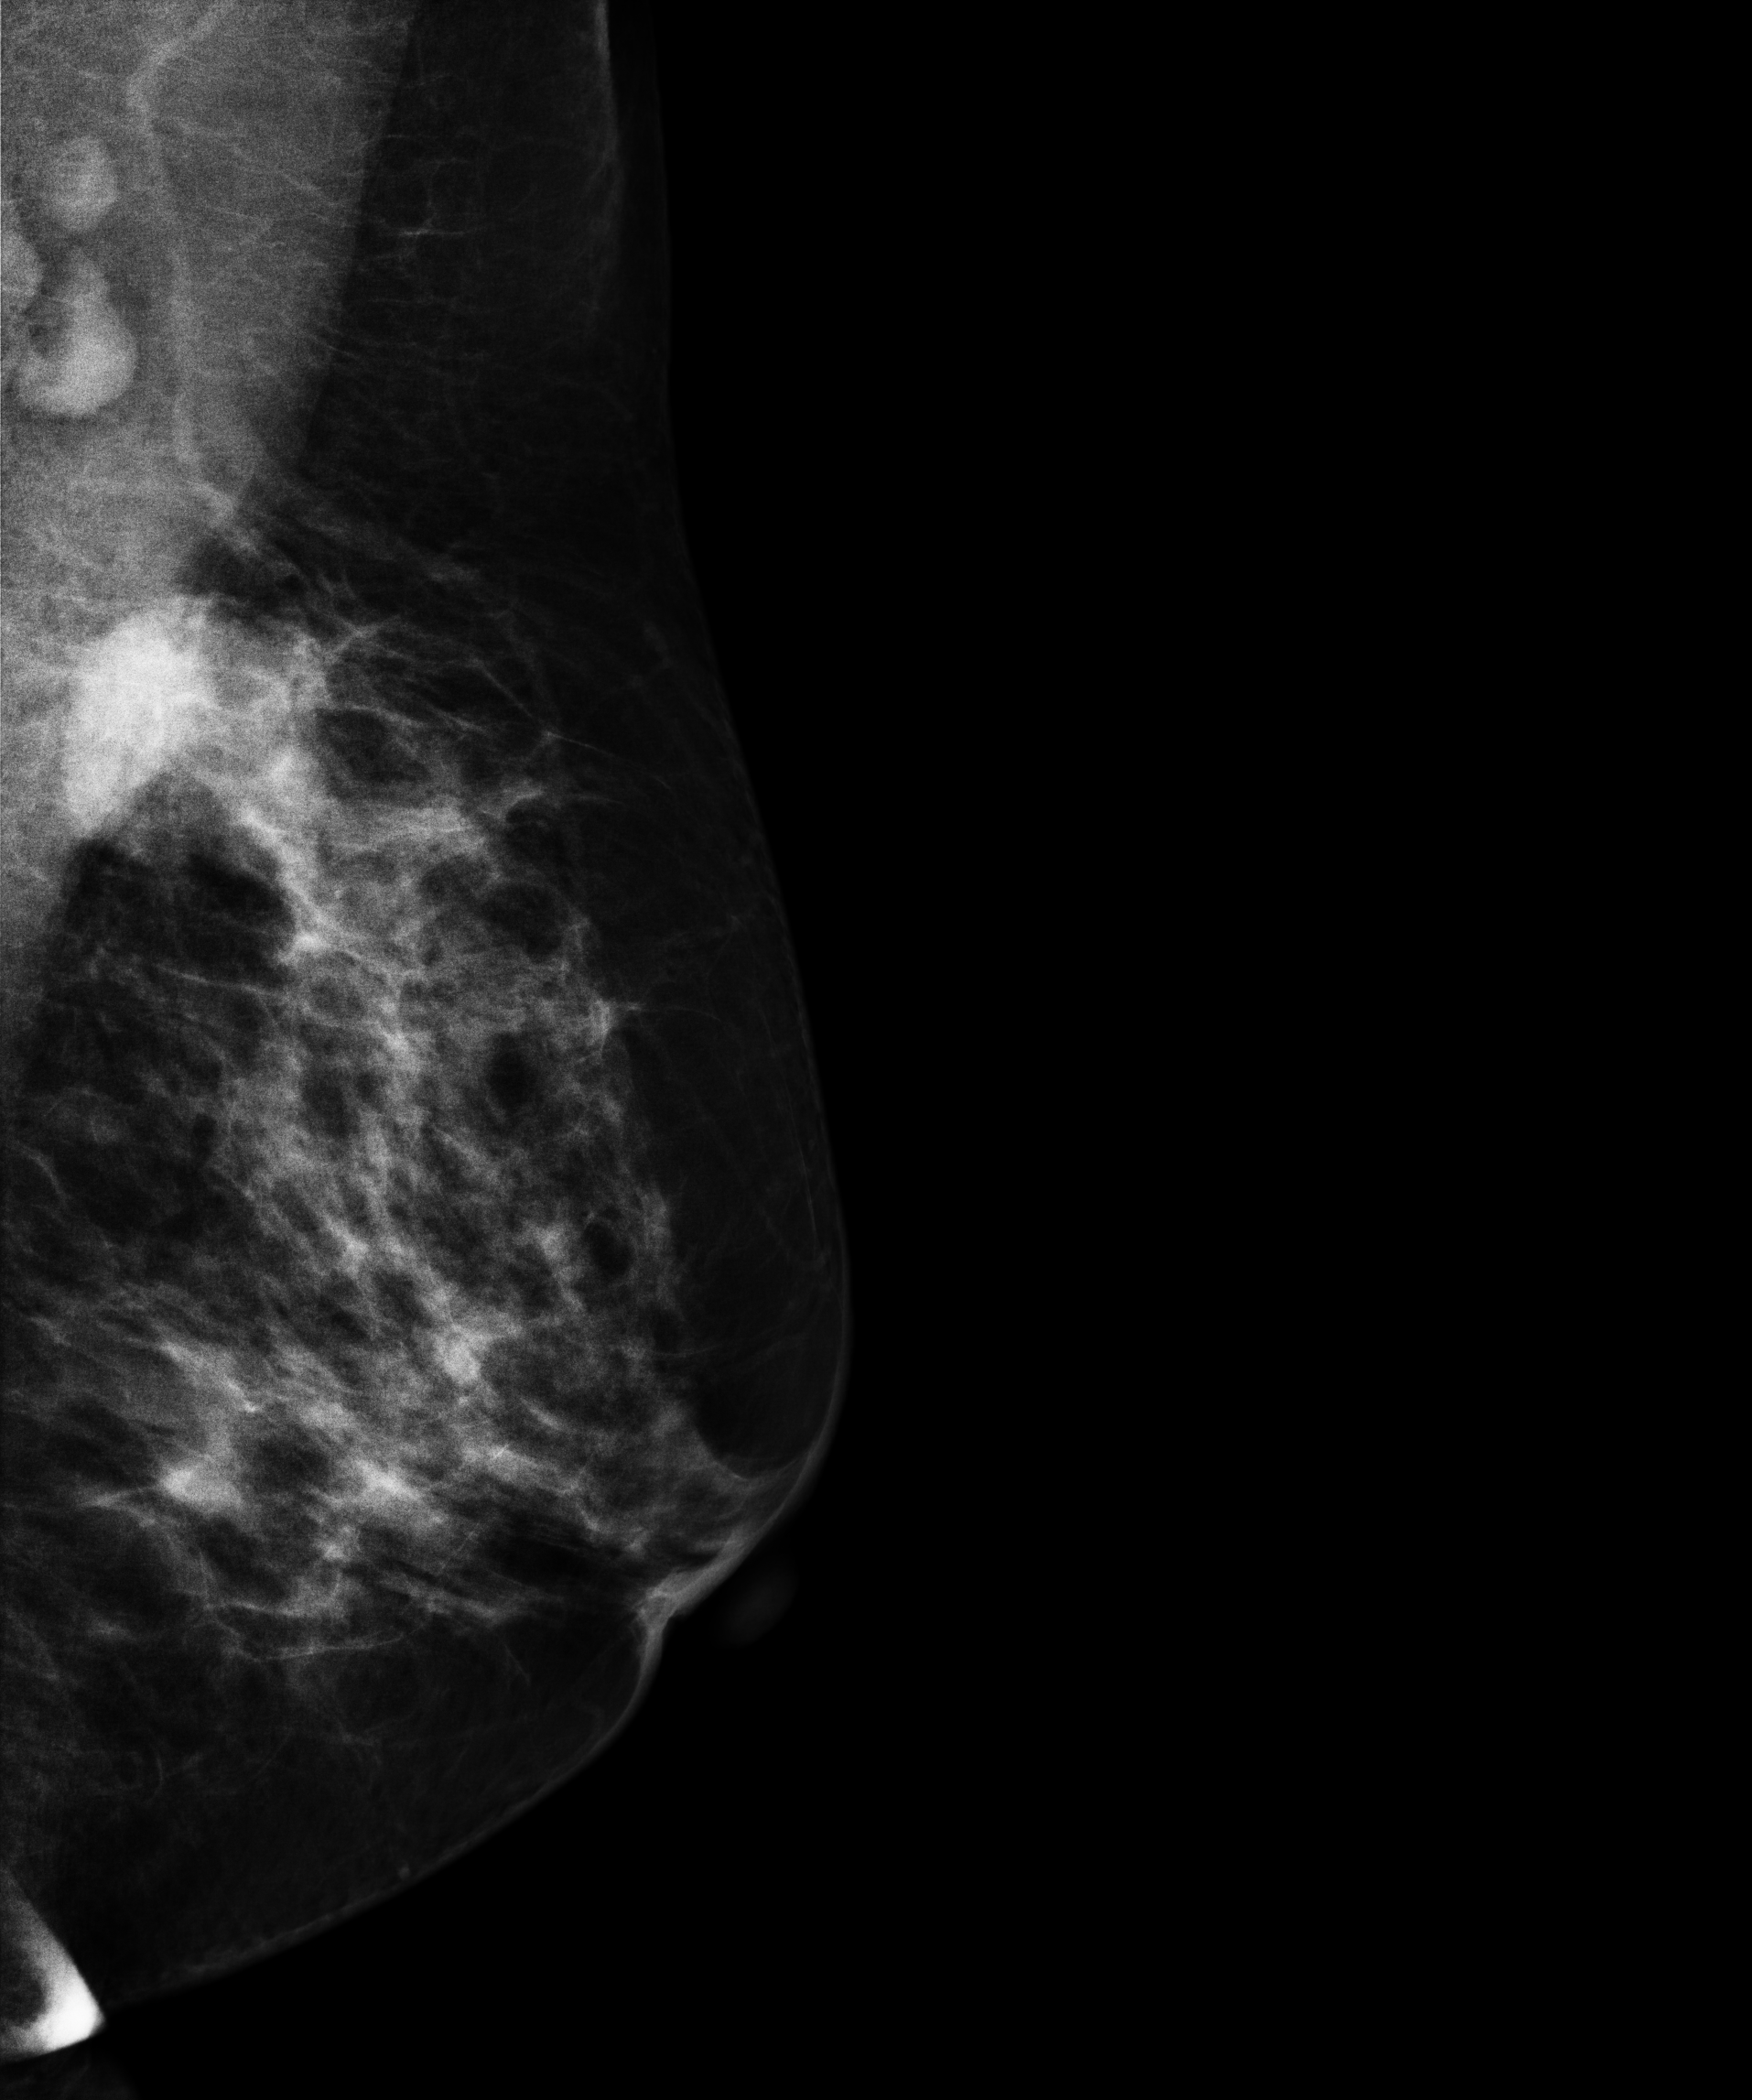
Medio-lateral oblique mammogram of the left breast. Patient age 52.
This breast has a mass, histologically confirmed malignant. Molecular subtype: luminal B.